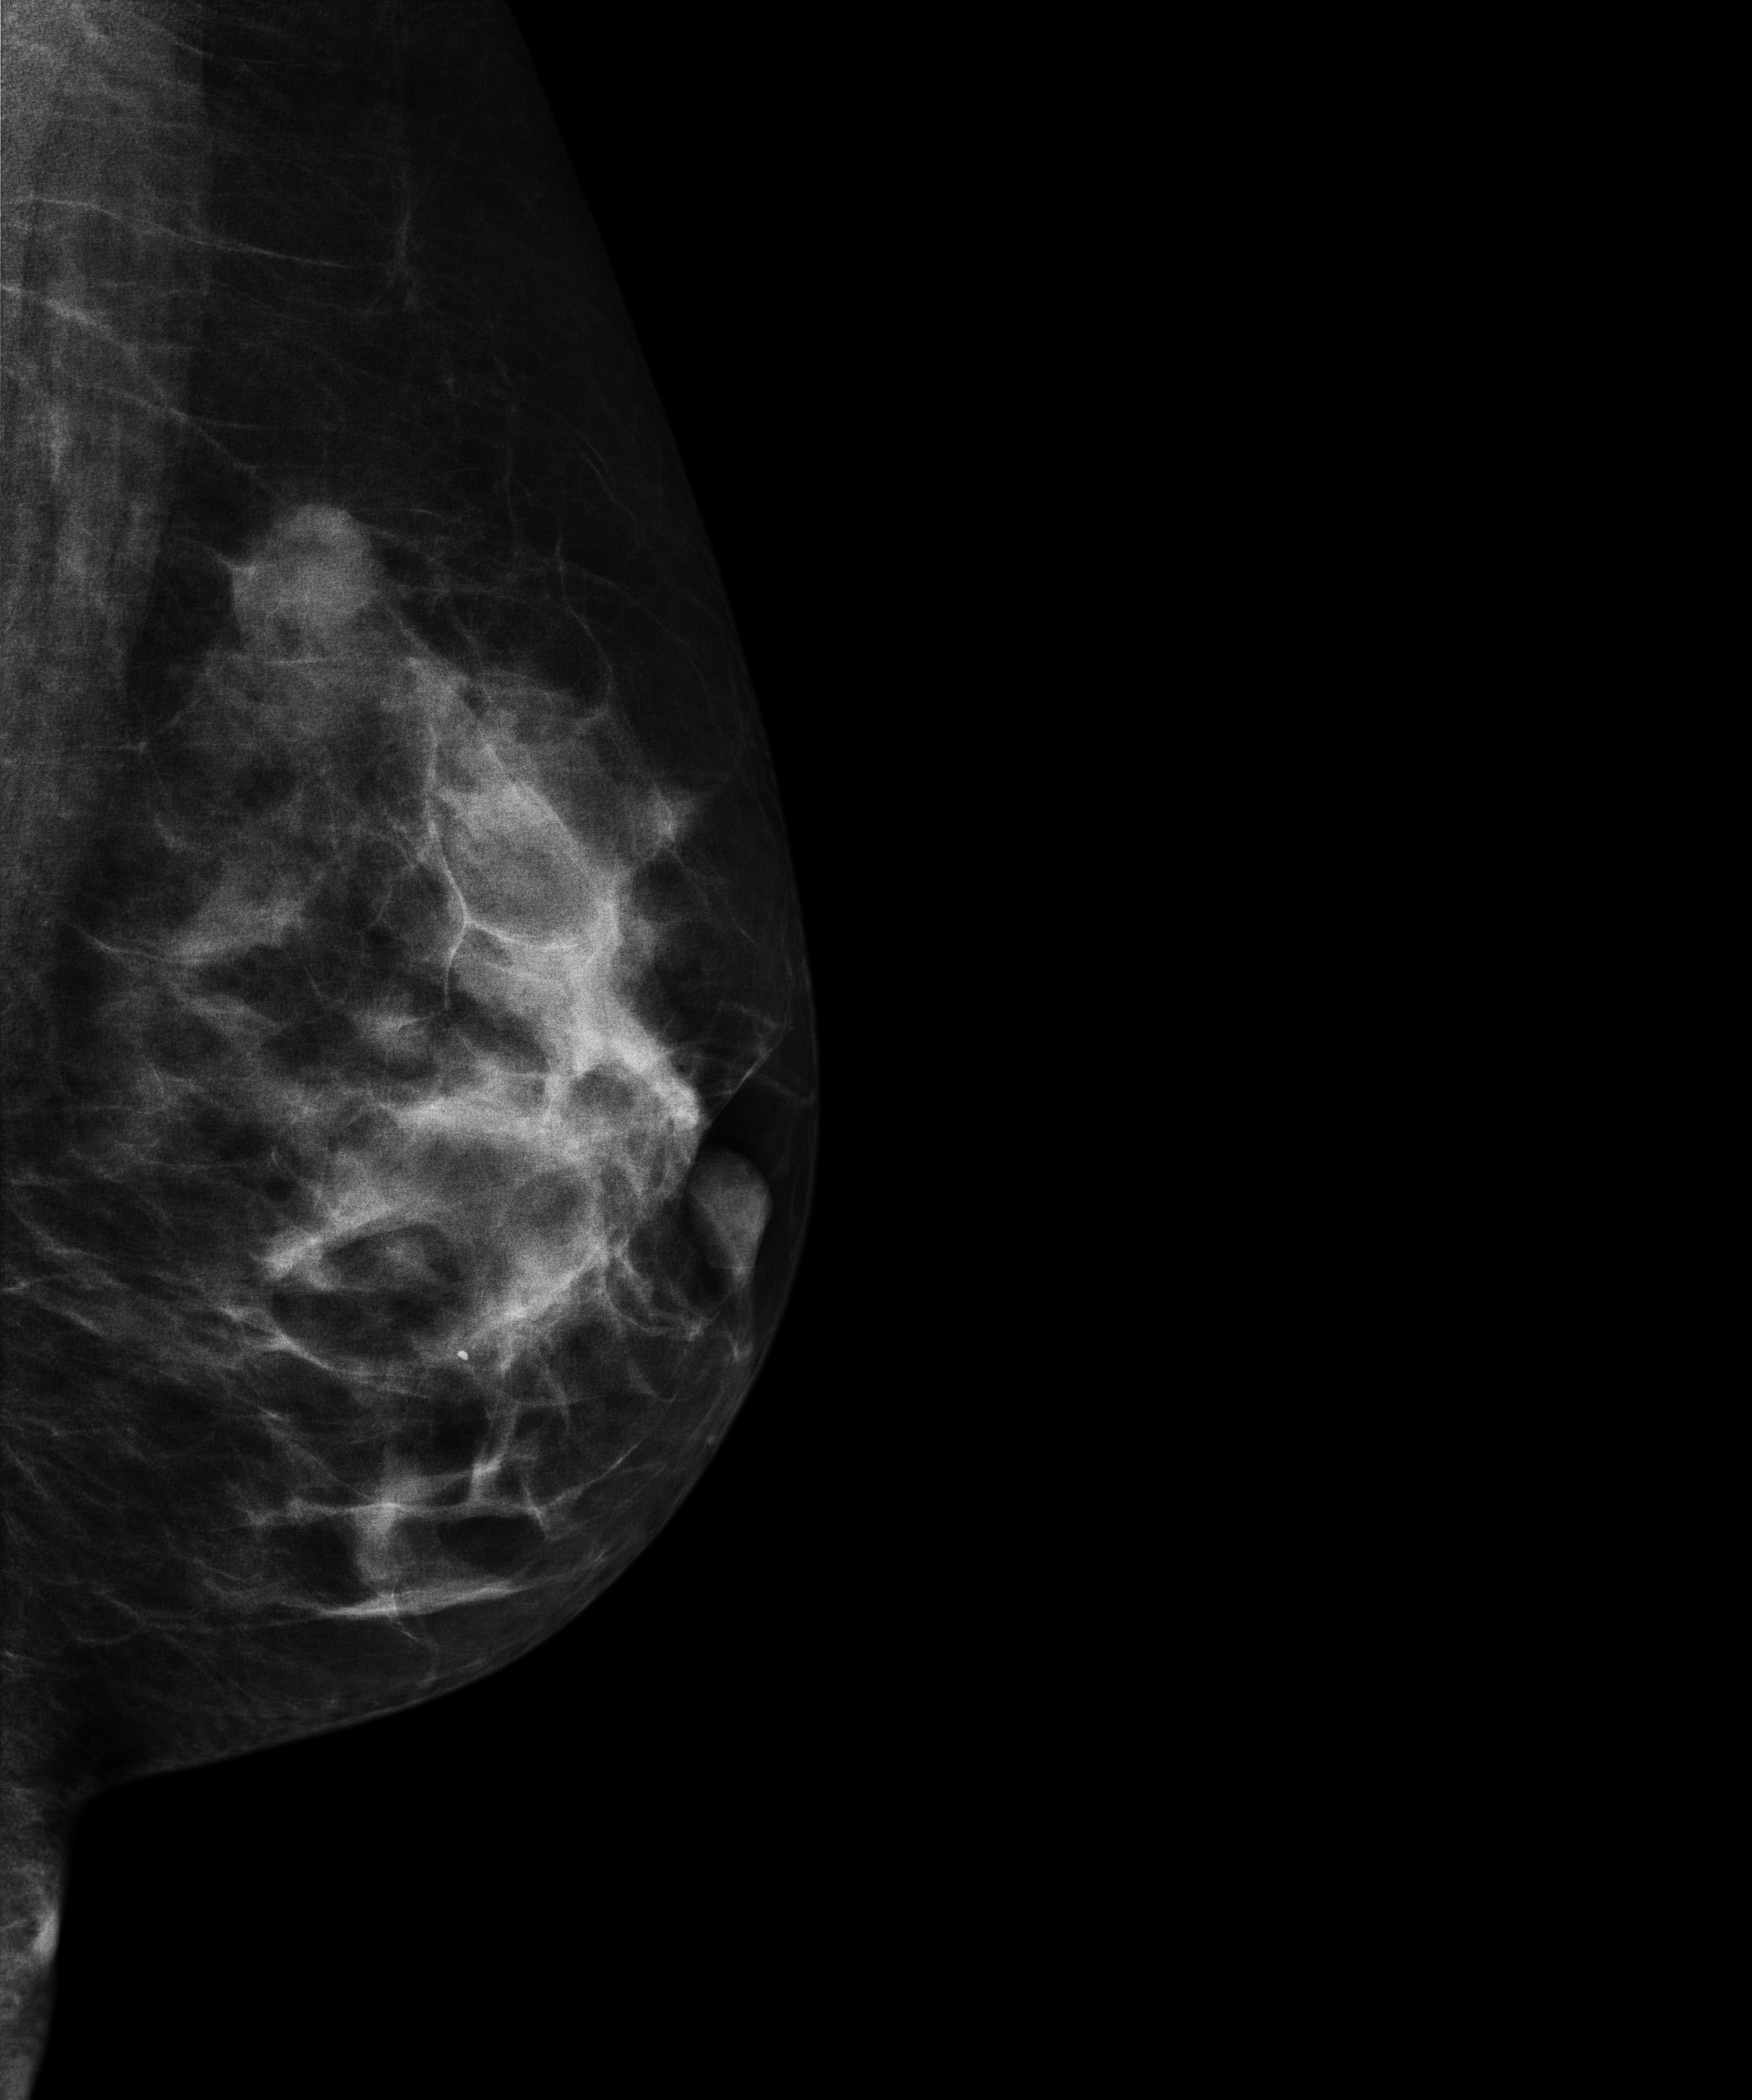
Mammogram, left breast, MLO view. 51-year-old patient.
This breast has a mass, pathology-confirmed malignant. Molecular subtype: luminal B.